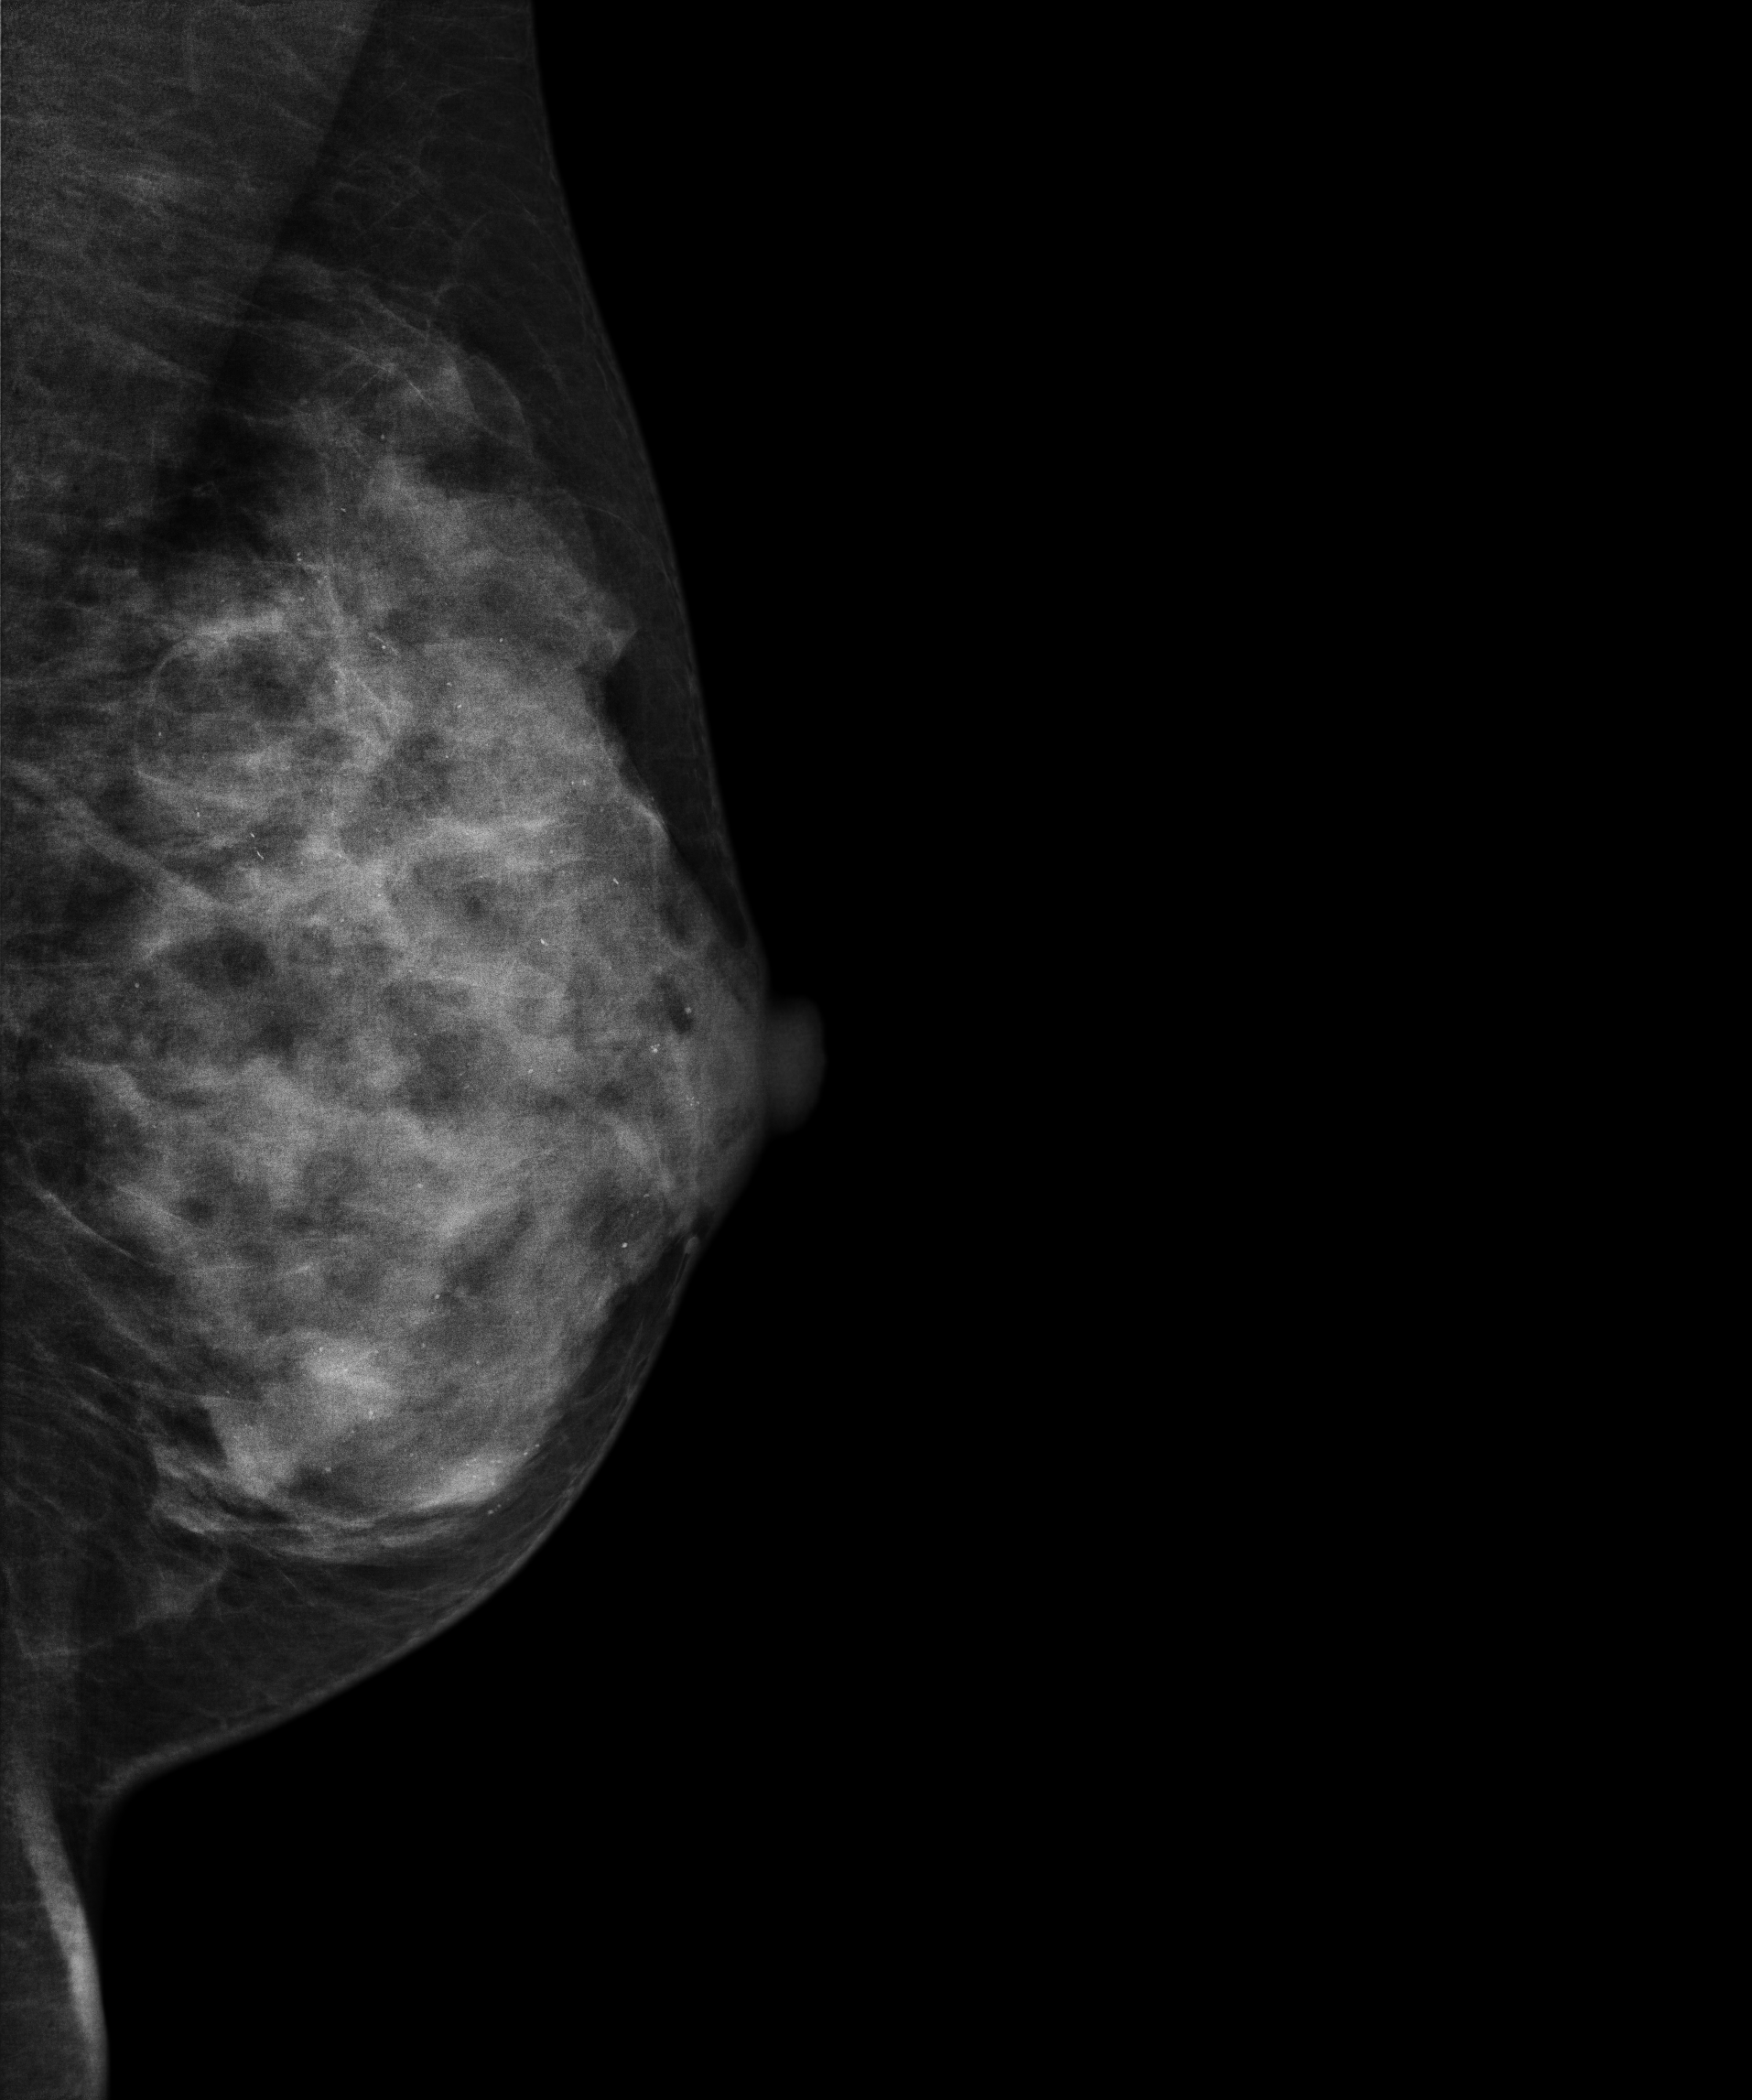
Medio-lateral oblique mammogram of the left breast. 44-year-old patient.
This breast has calcifications, histologically confirmed benign.